Digital mammography. Left breast, cranio-caudal projection. 61 y/o patient.
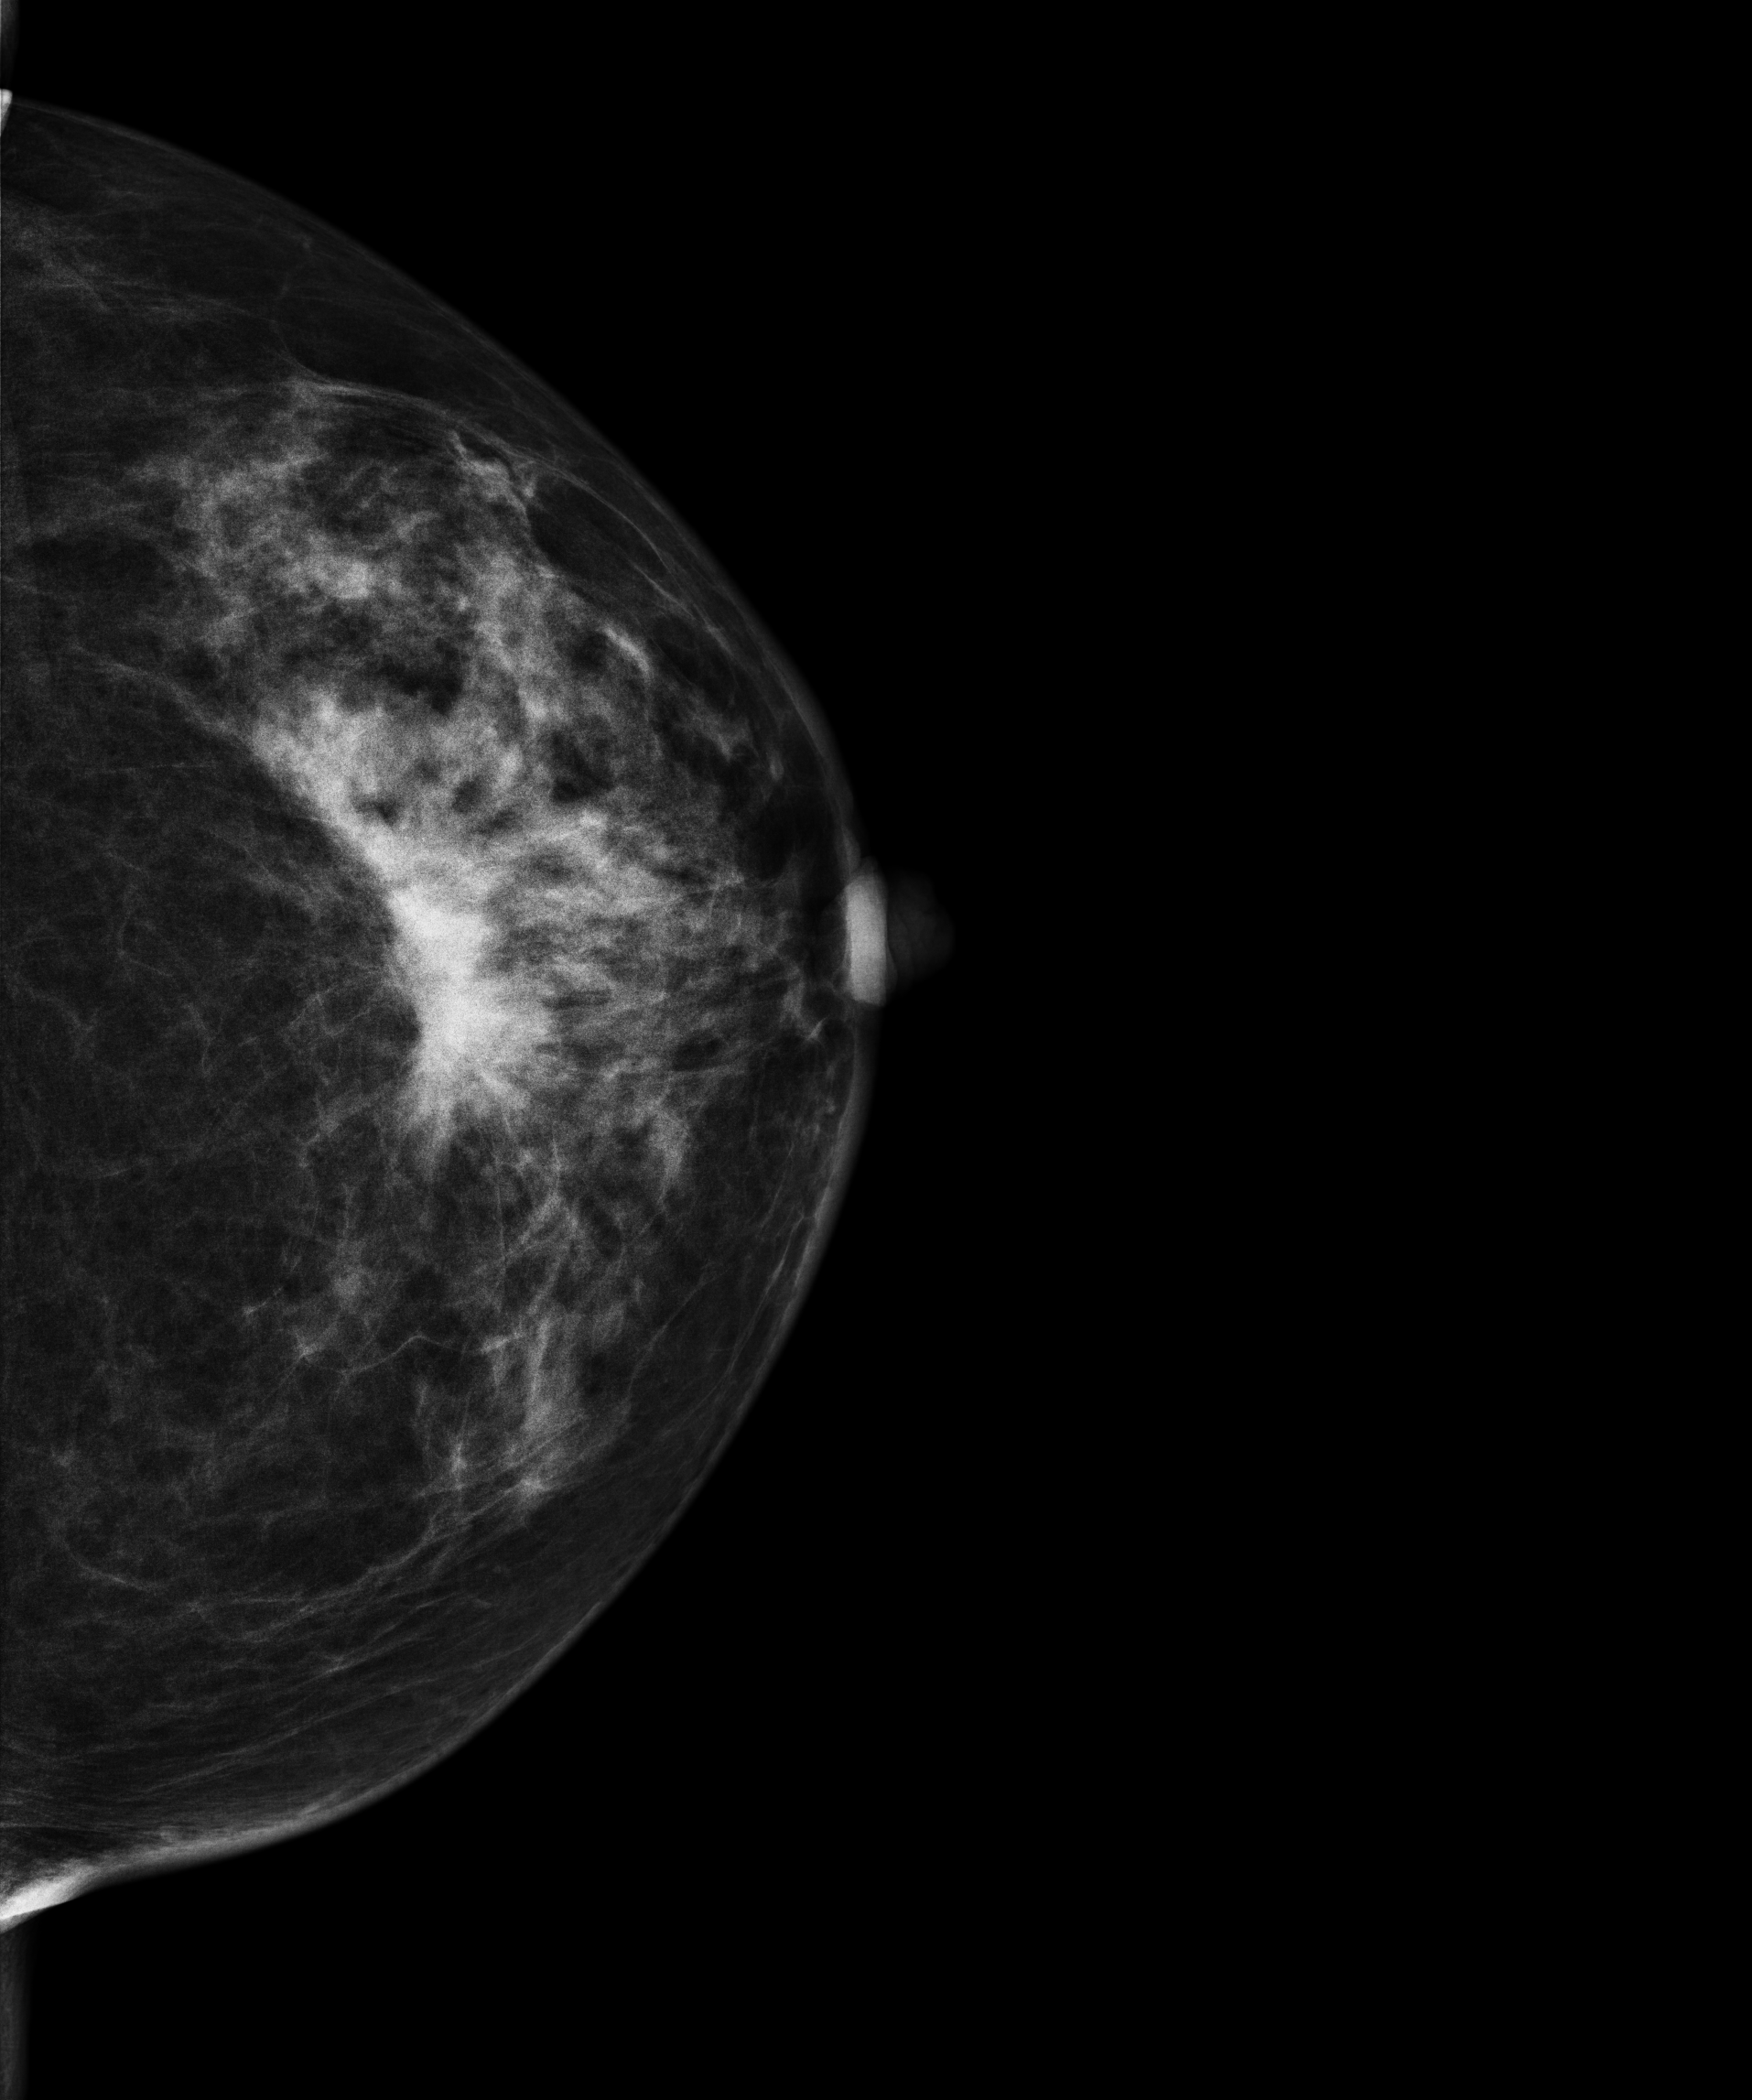
This breast has a mass, histologically confirmed malignant. Molecular subtype: luminal A.